Cranio-caudal mammogram of the left breast. 32 y/o patient.
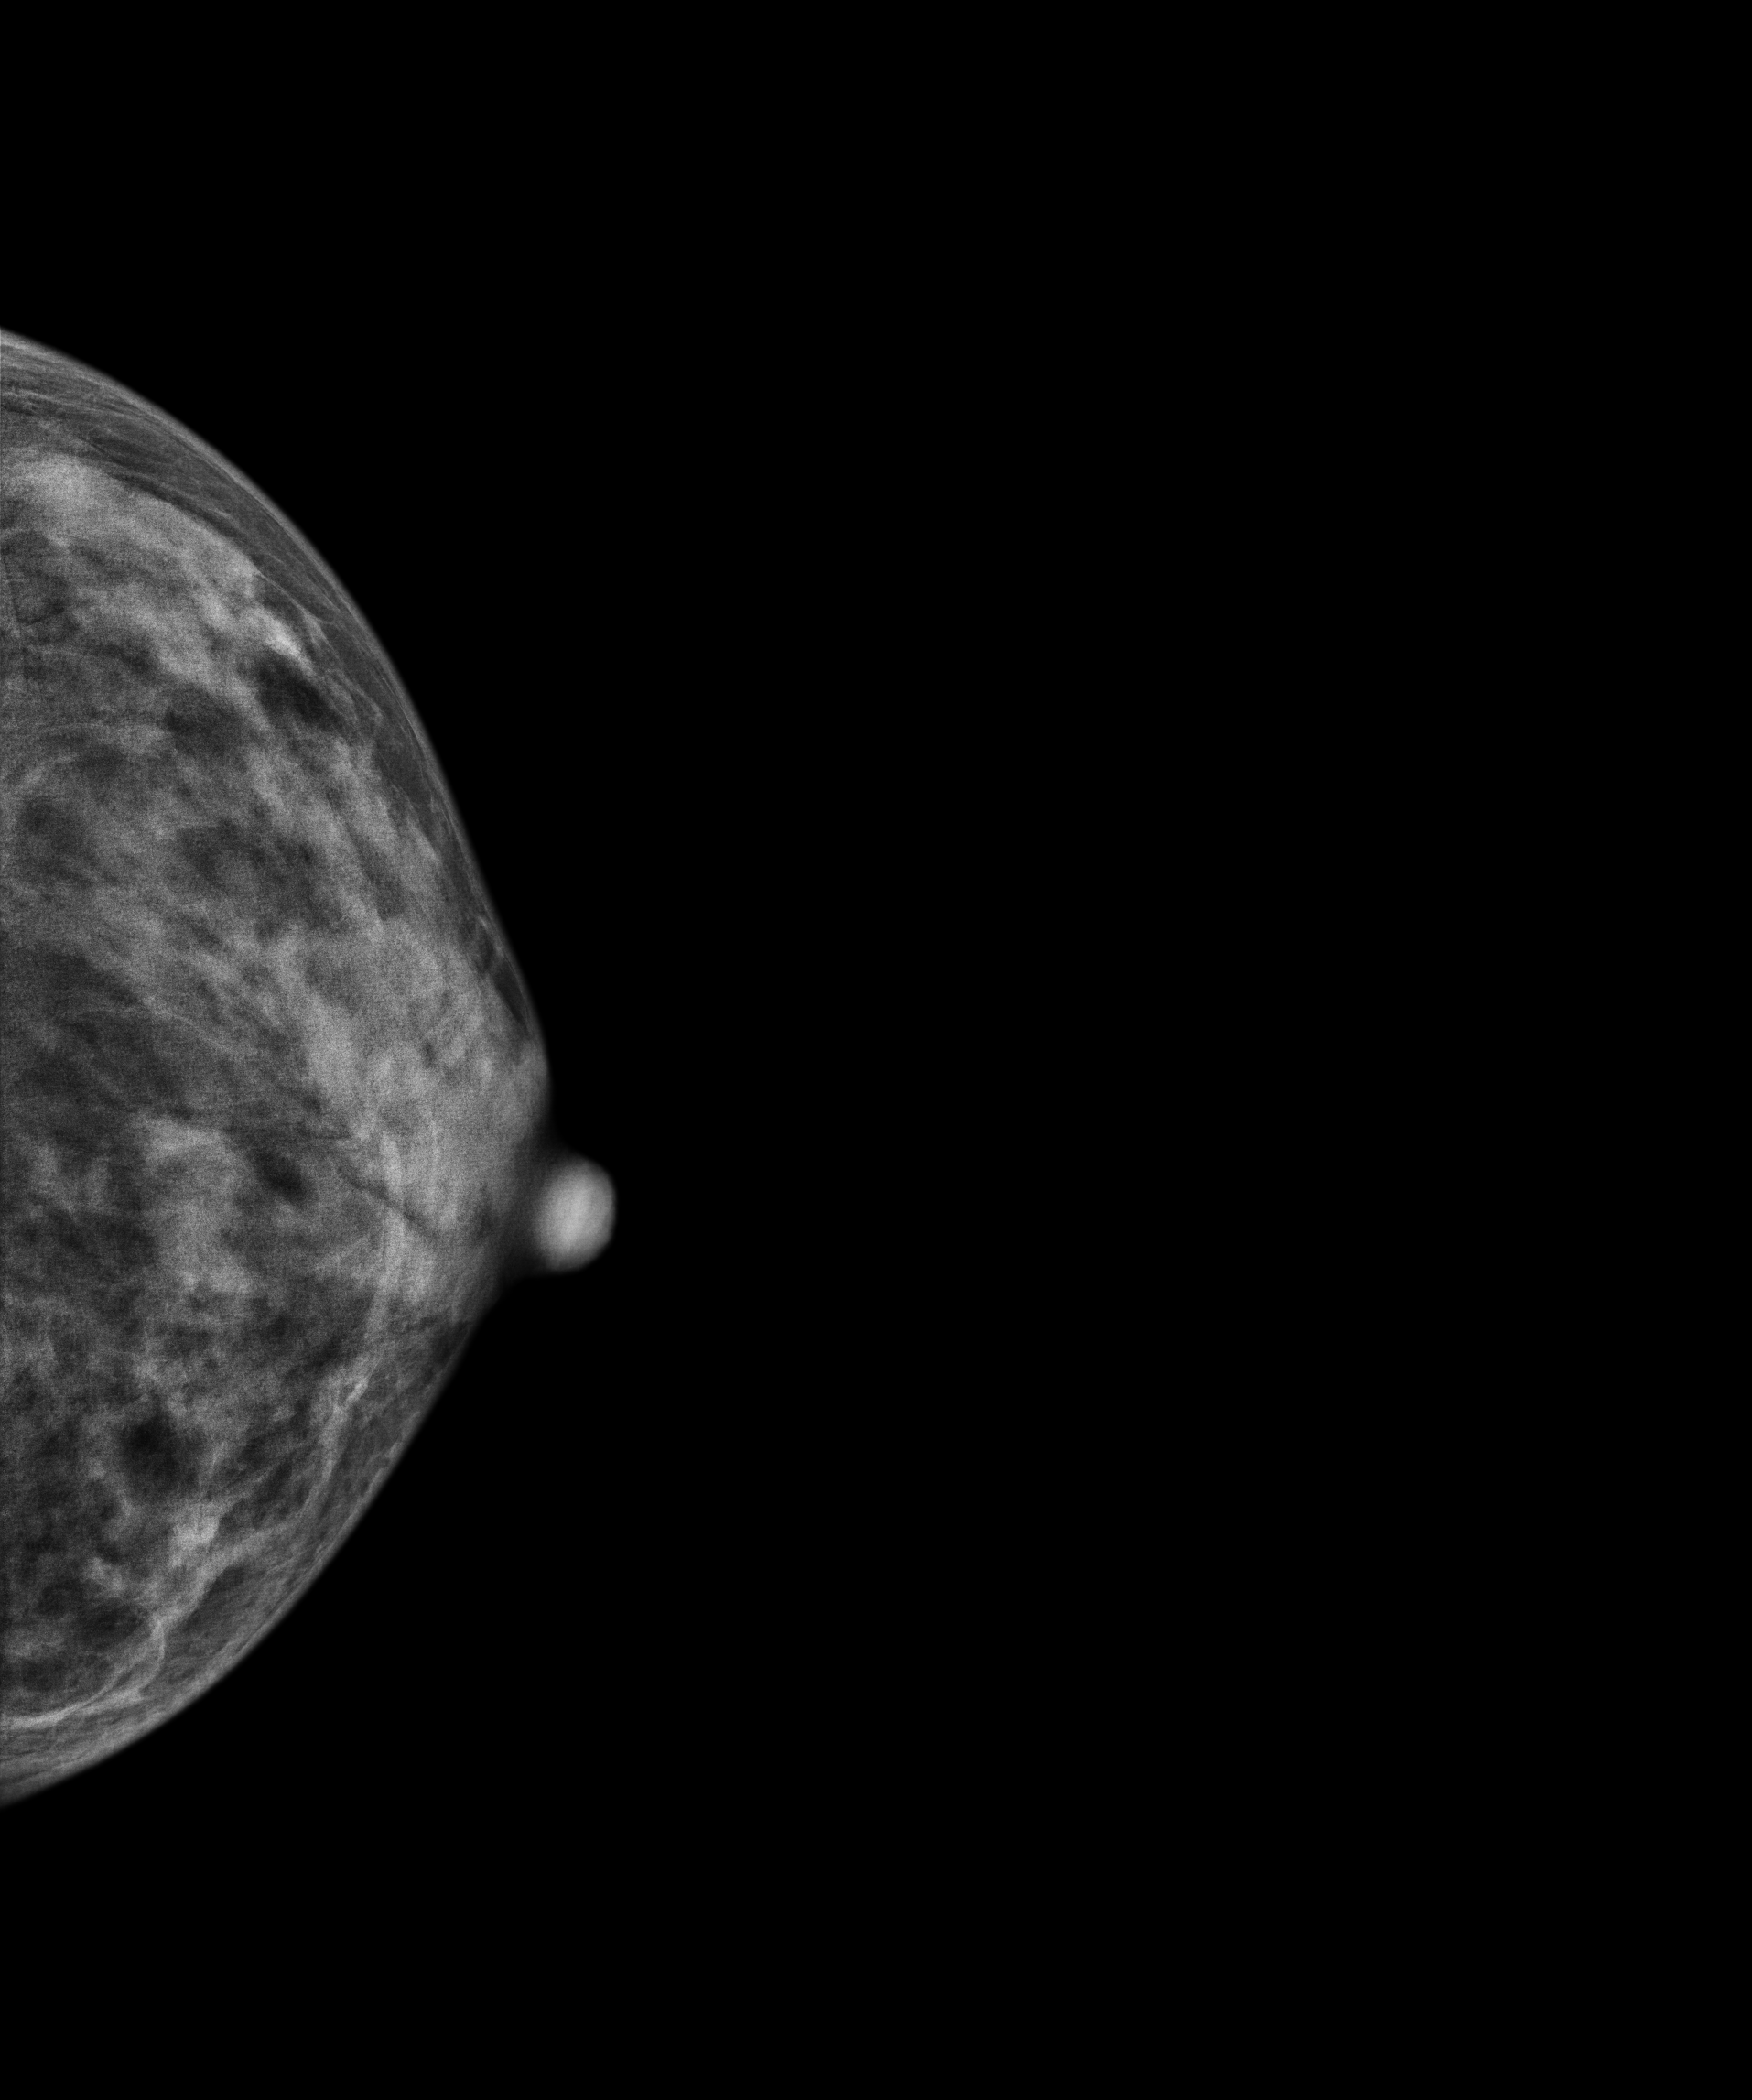
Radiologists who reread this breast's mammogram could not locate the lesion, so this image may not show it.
This breast has a mass, biopsy-proven benign.